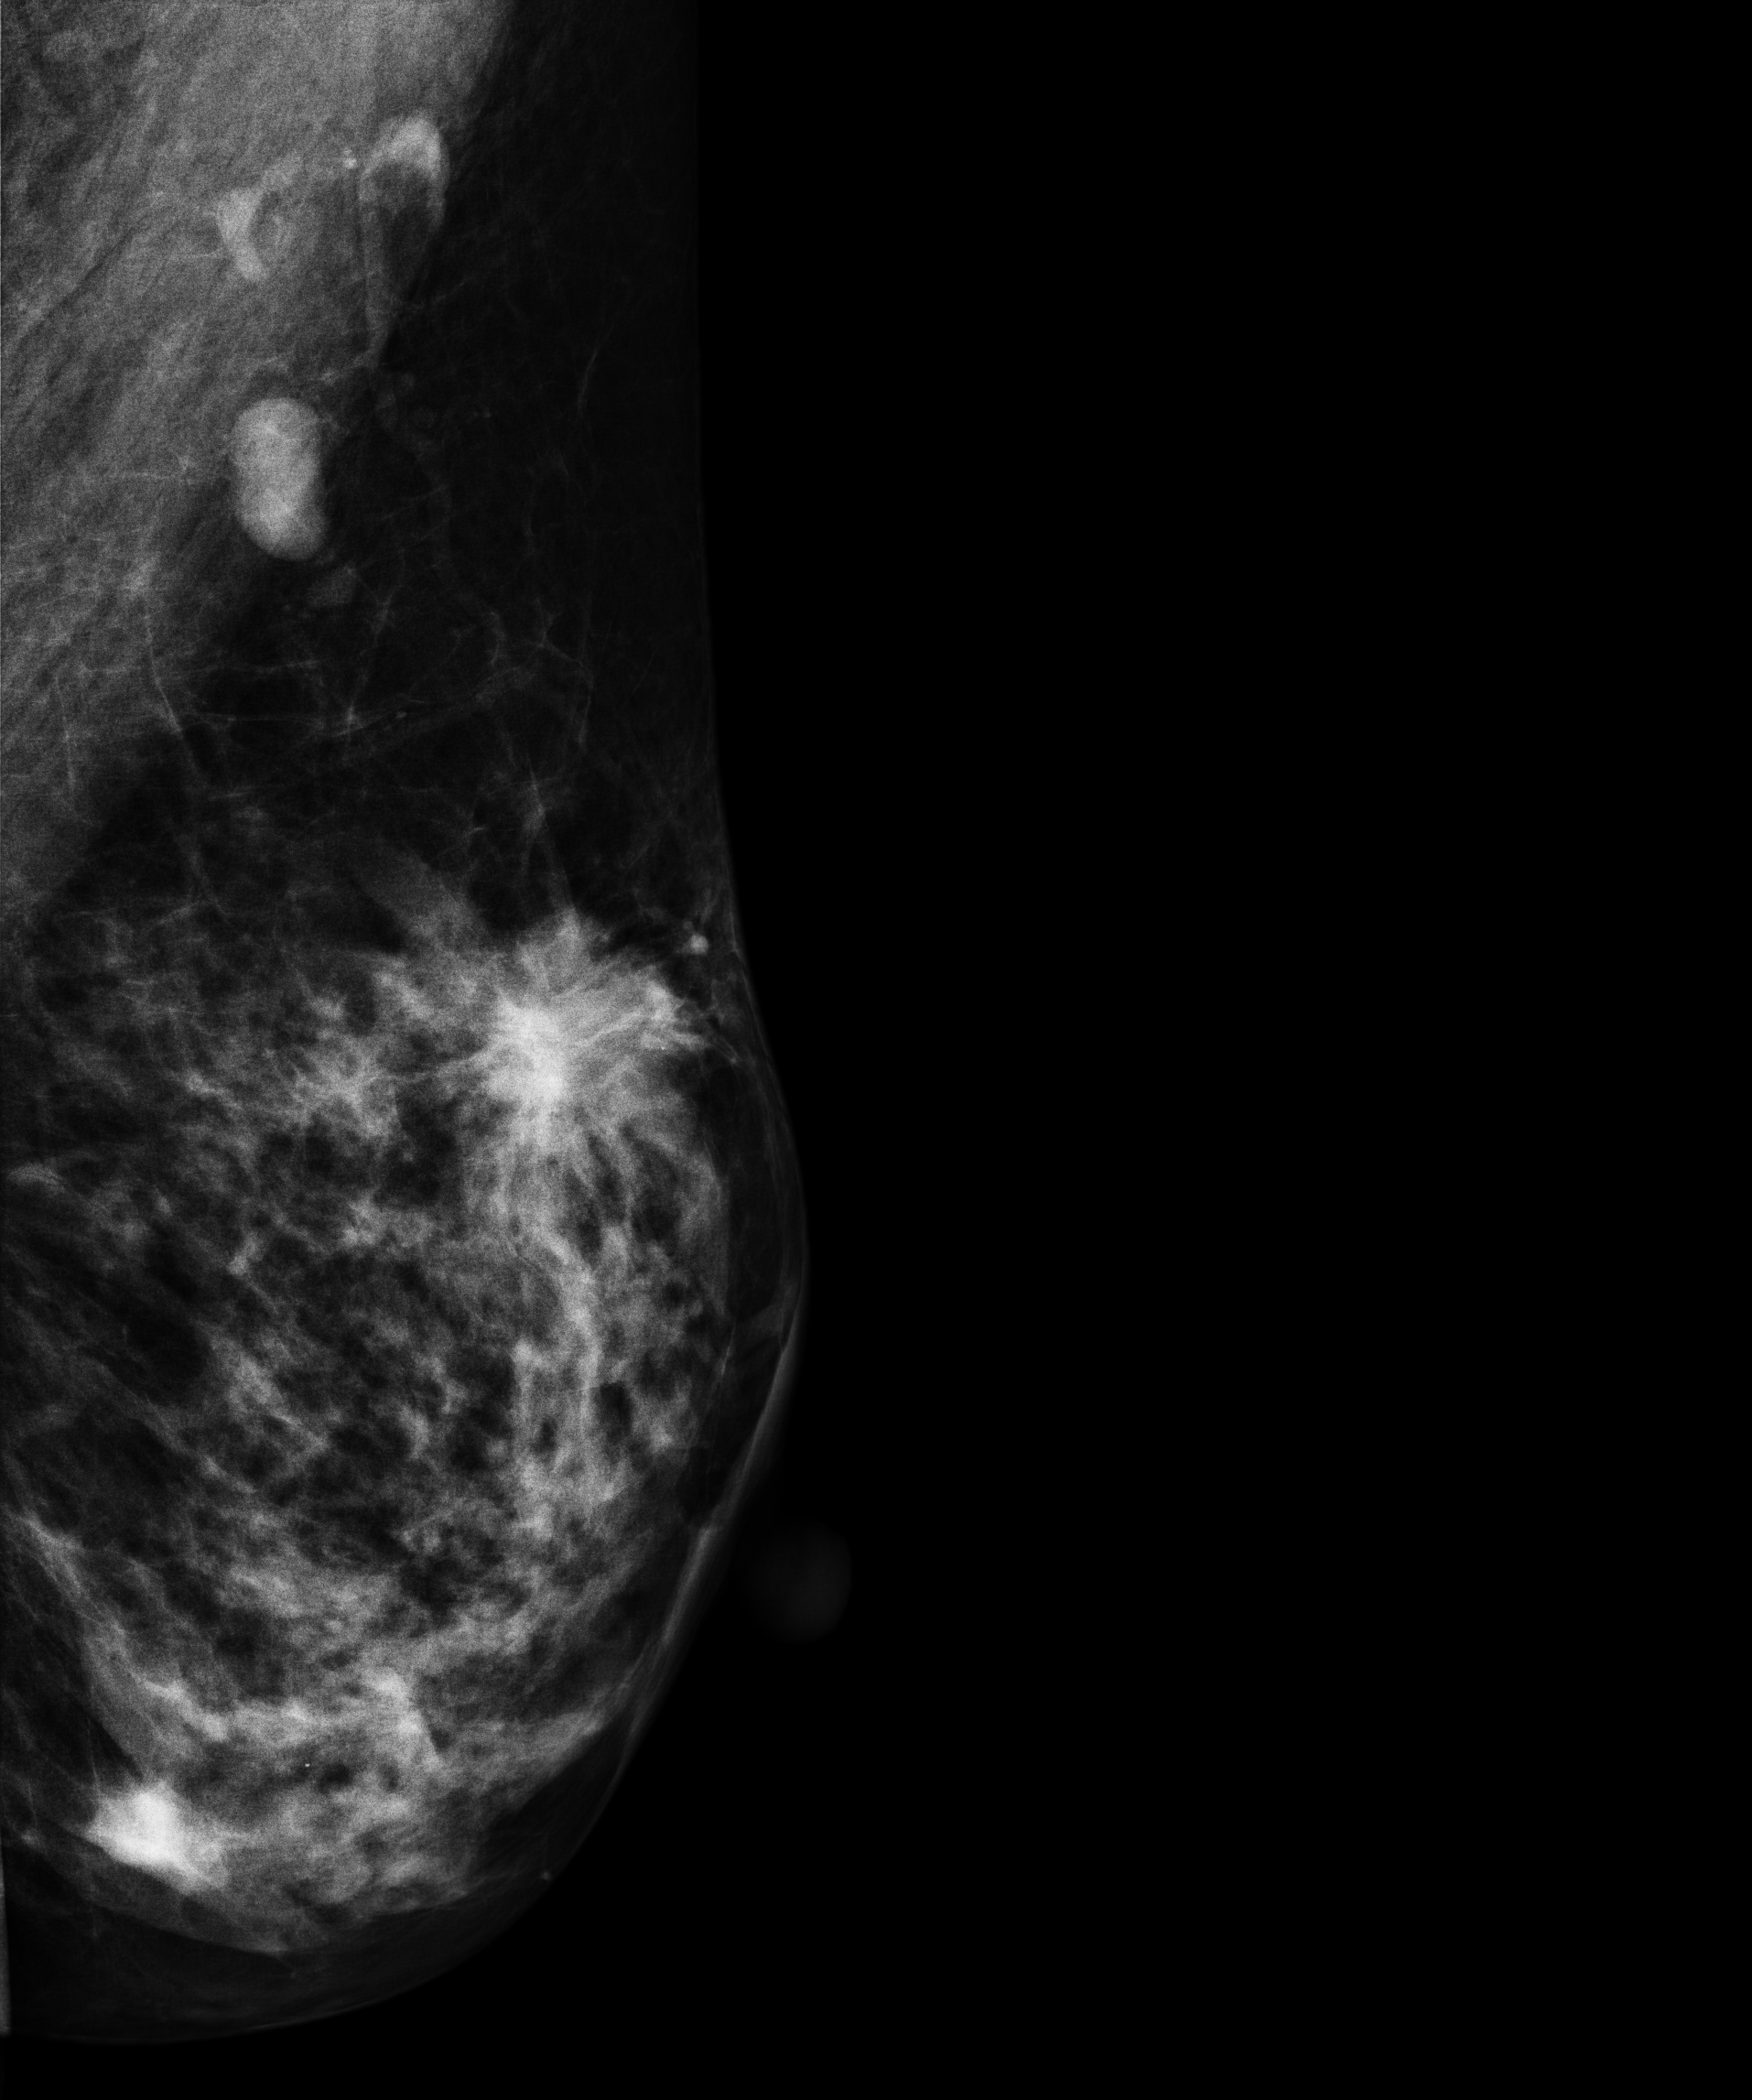
MLO mammogram of the left breast. Patient age 52.
This breast has a mass, biopsy-confirmed malignant.